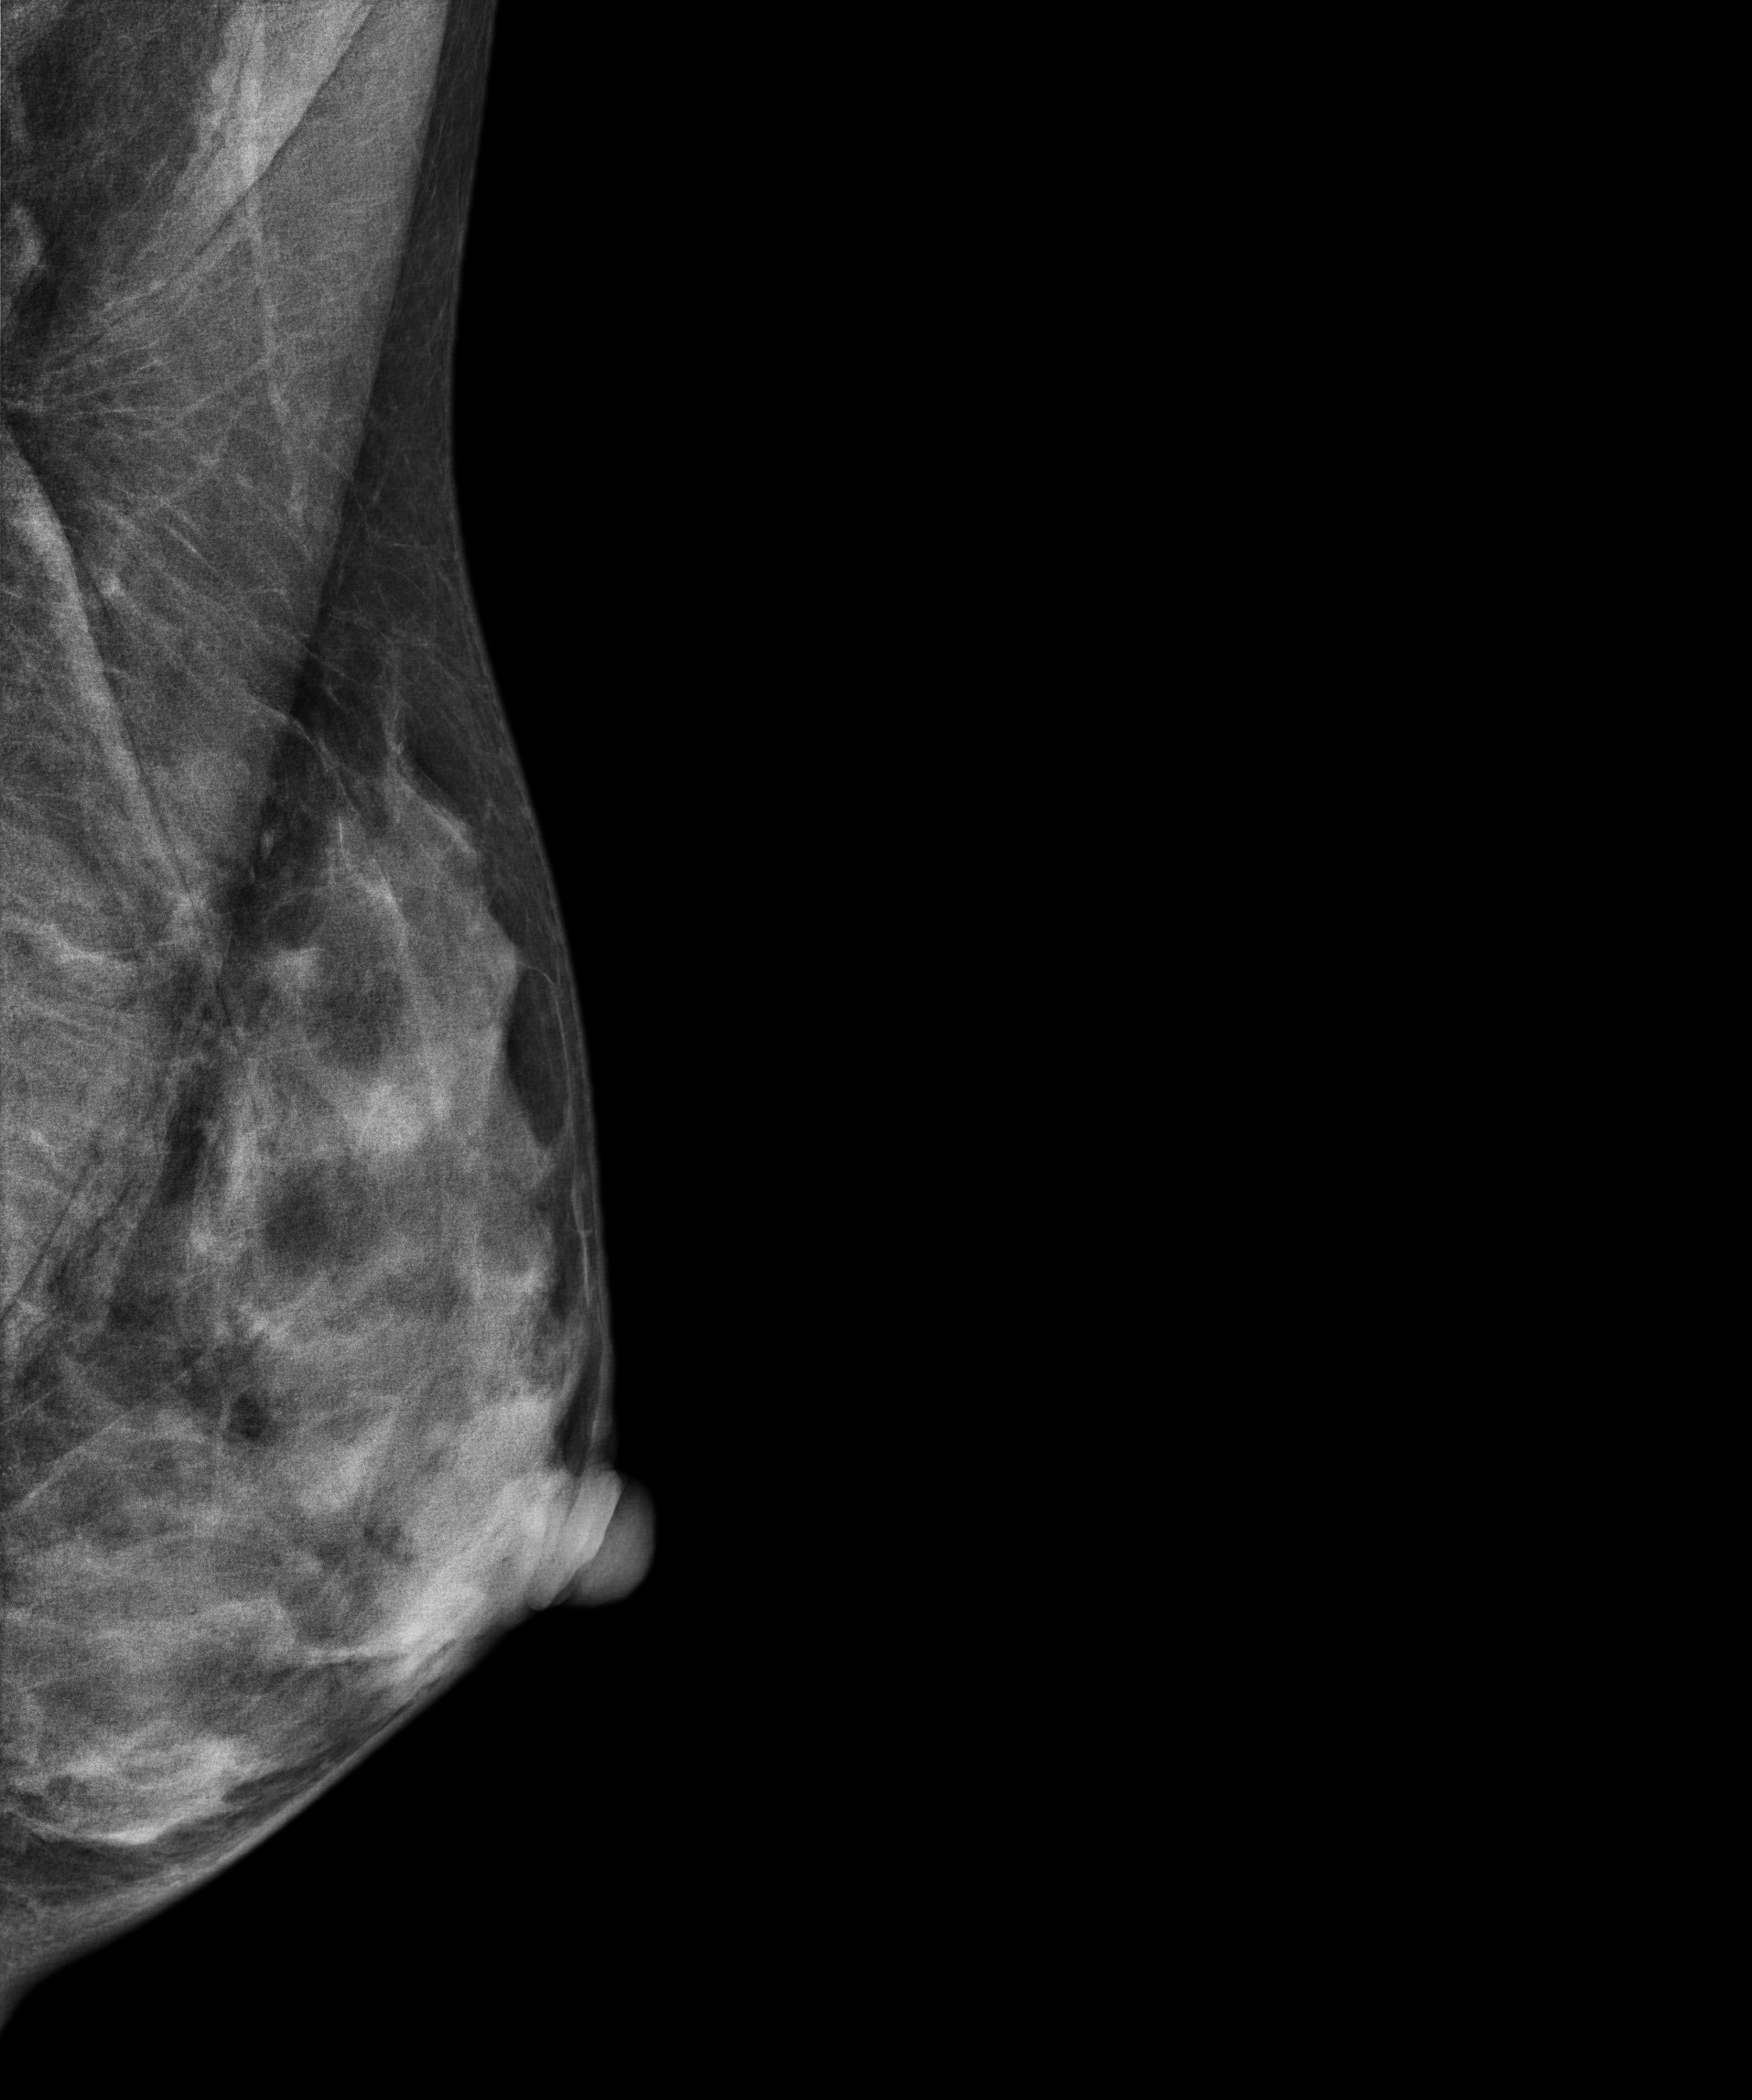
Left-breast mammogram, MLO. Patient age 46.
Contralateral breast — no documented abnormality on this side.